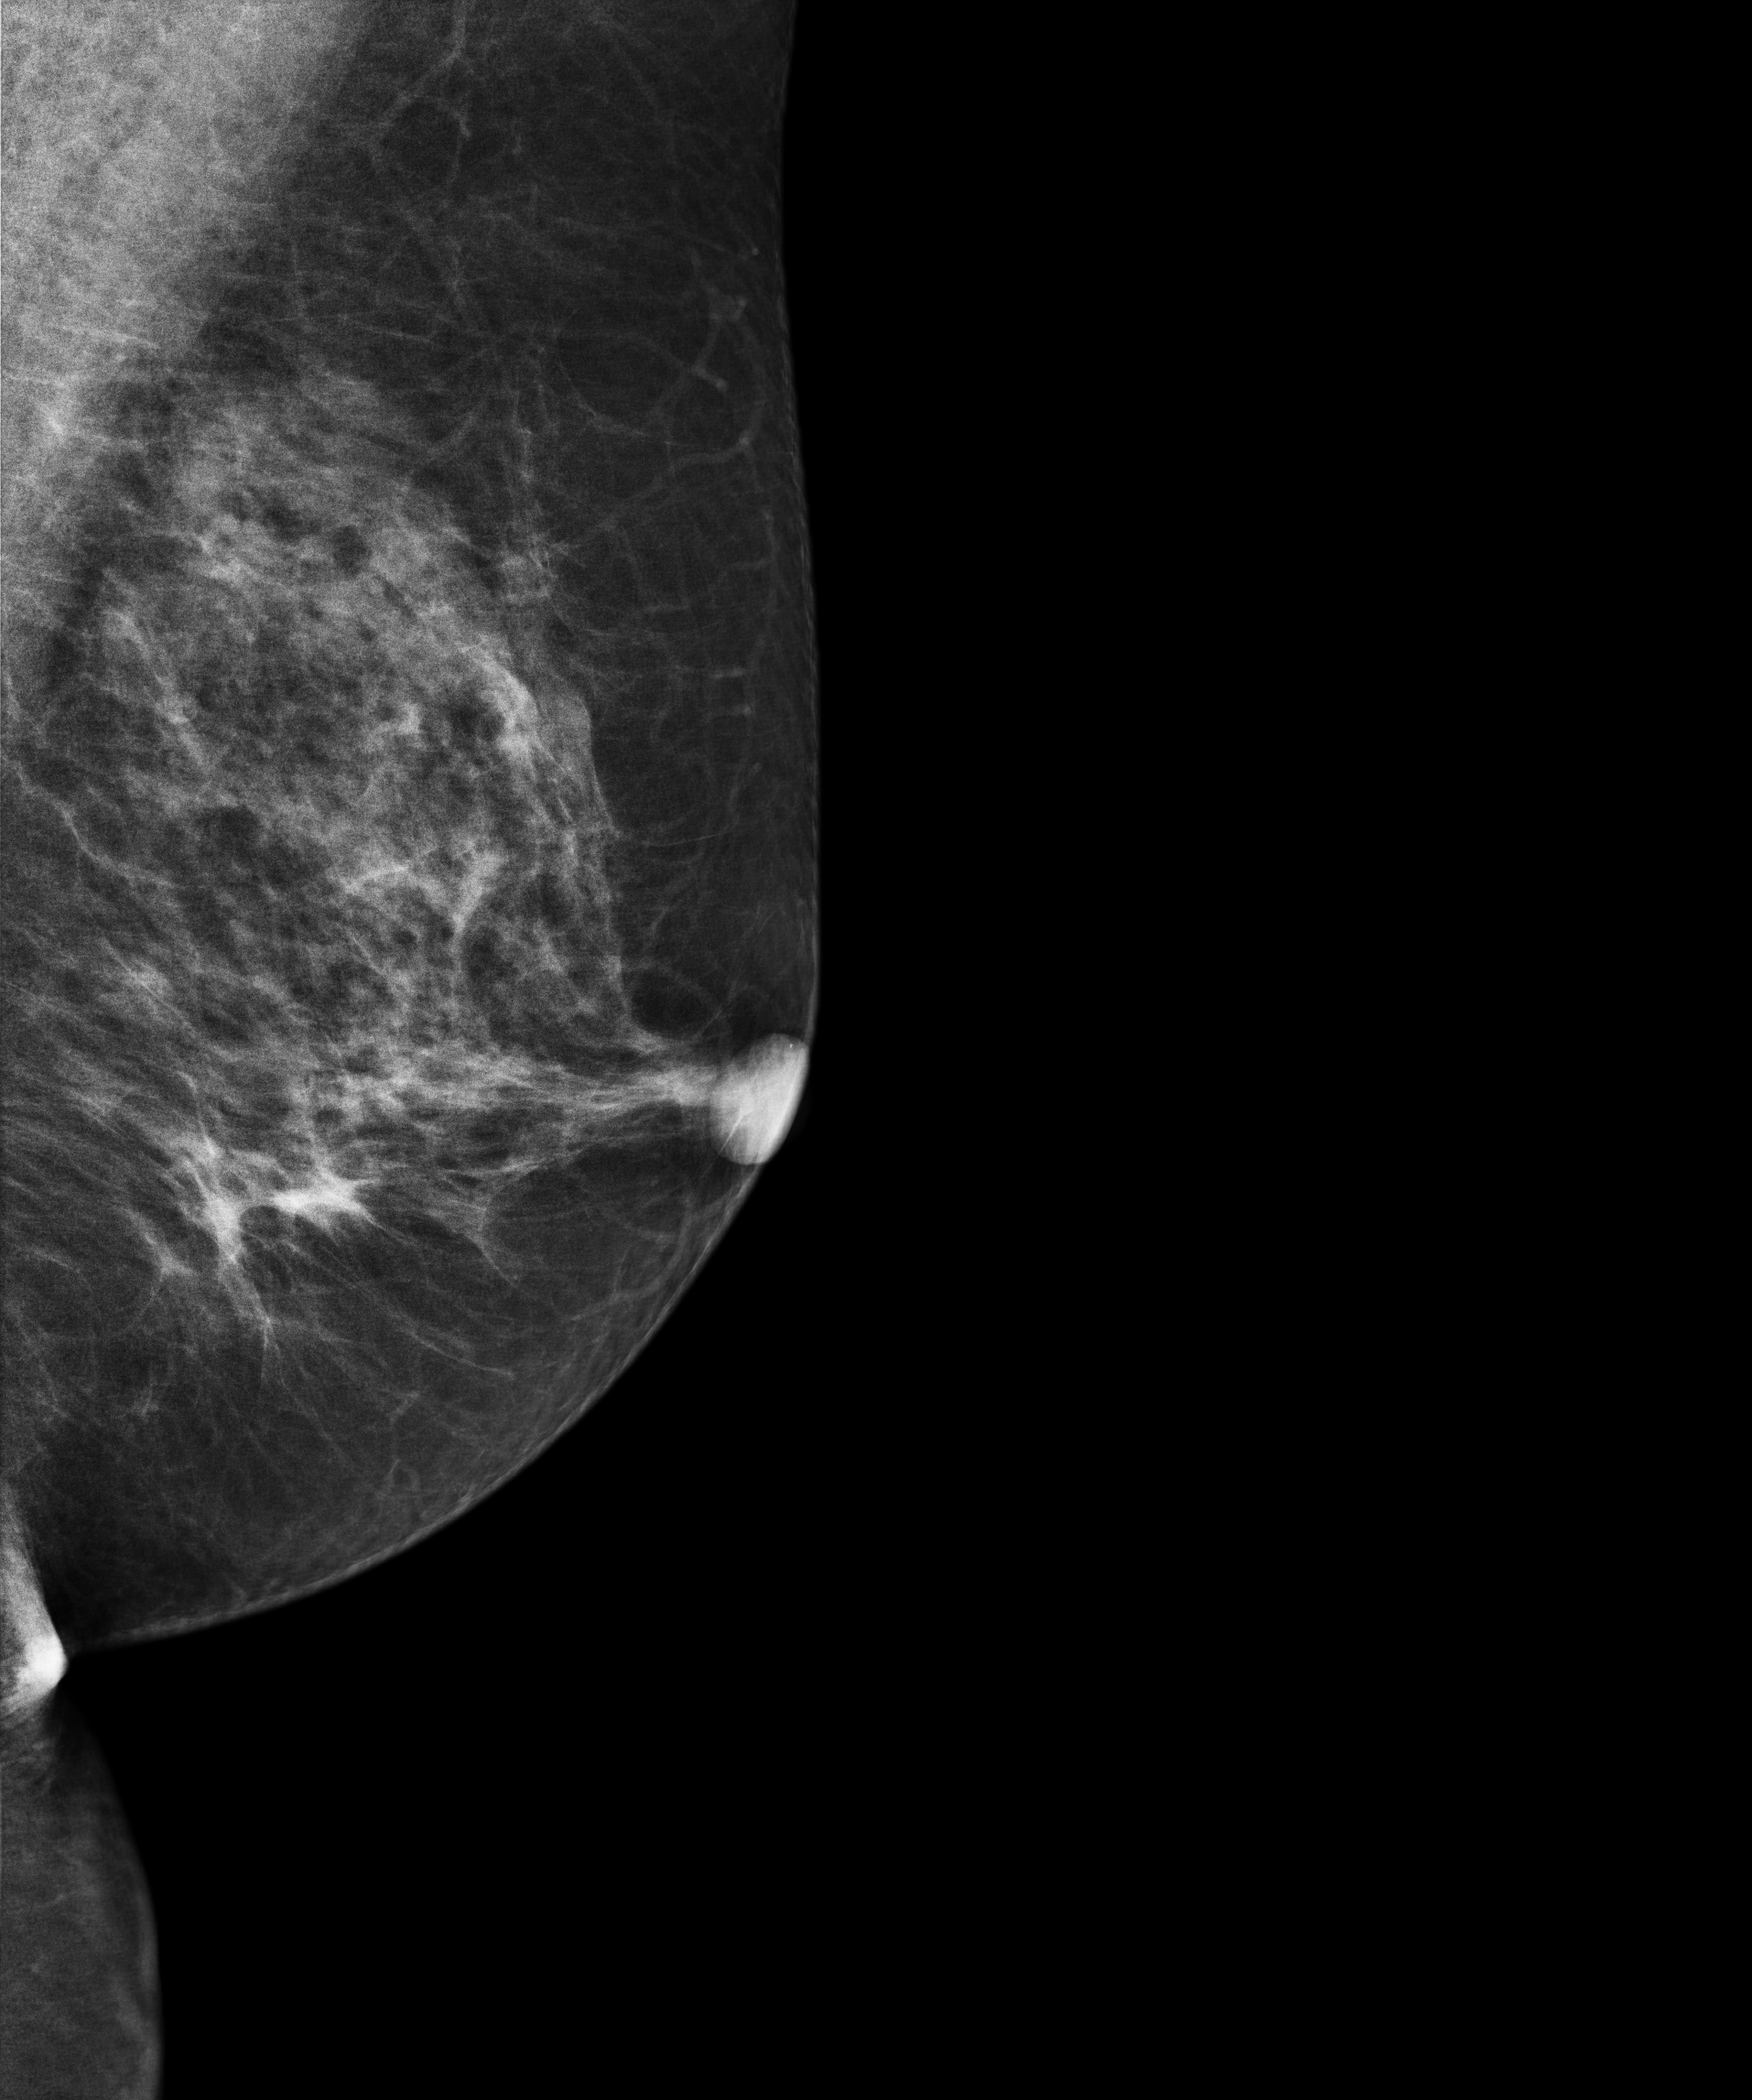
MLO mammogram of the left breast. 60-year-old patient.
Contralateral breast — no documented abnormality on this side.